CC mammogram of the right breast. 34-year-old patient.
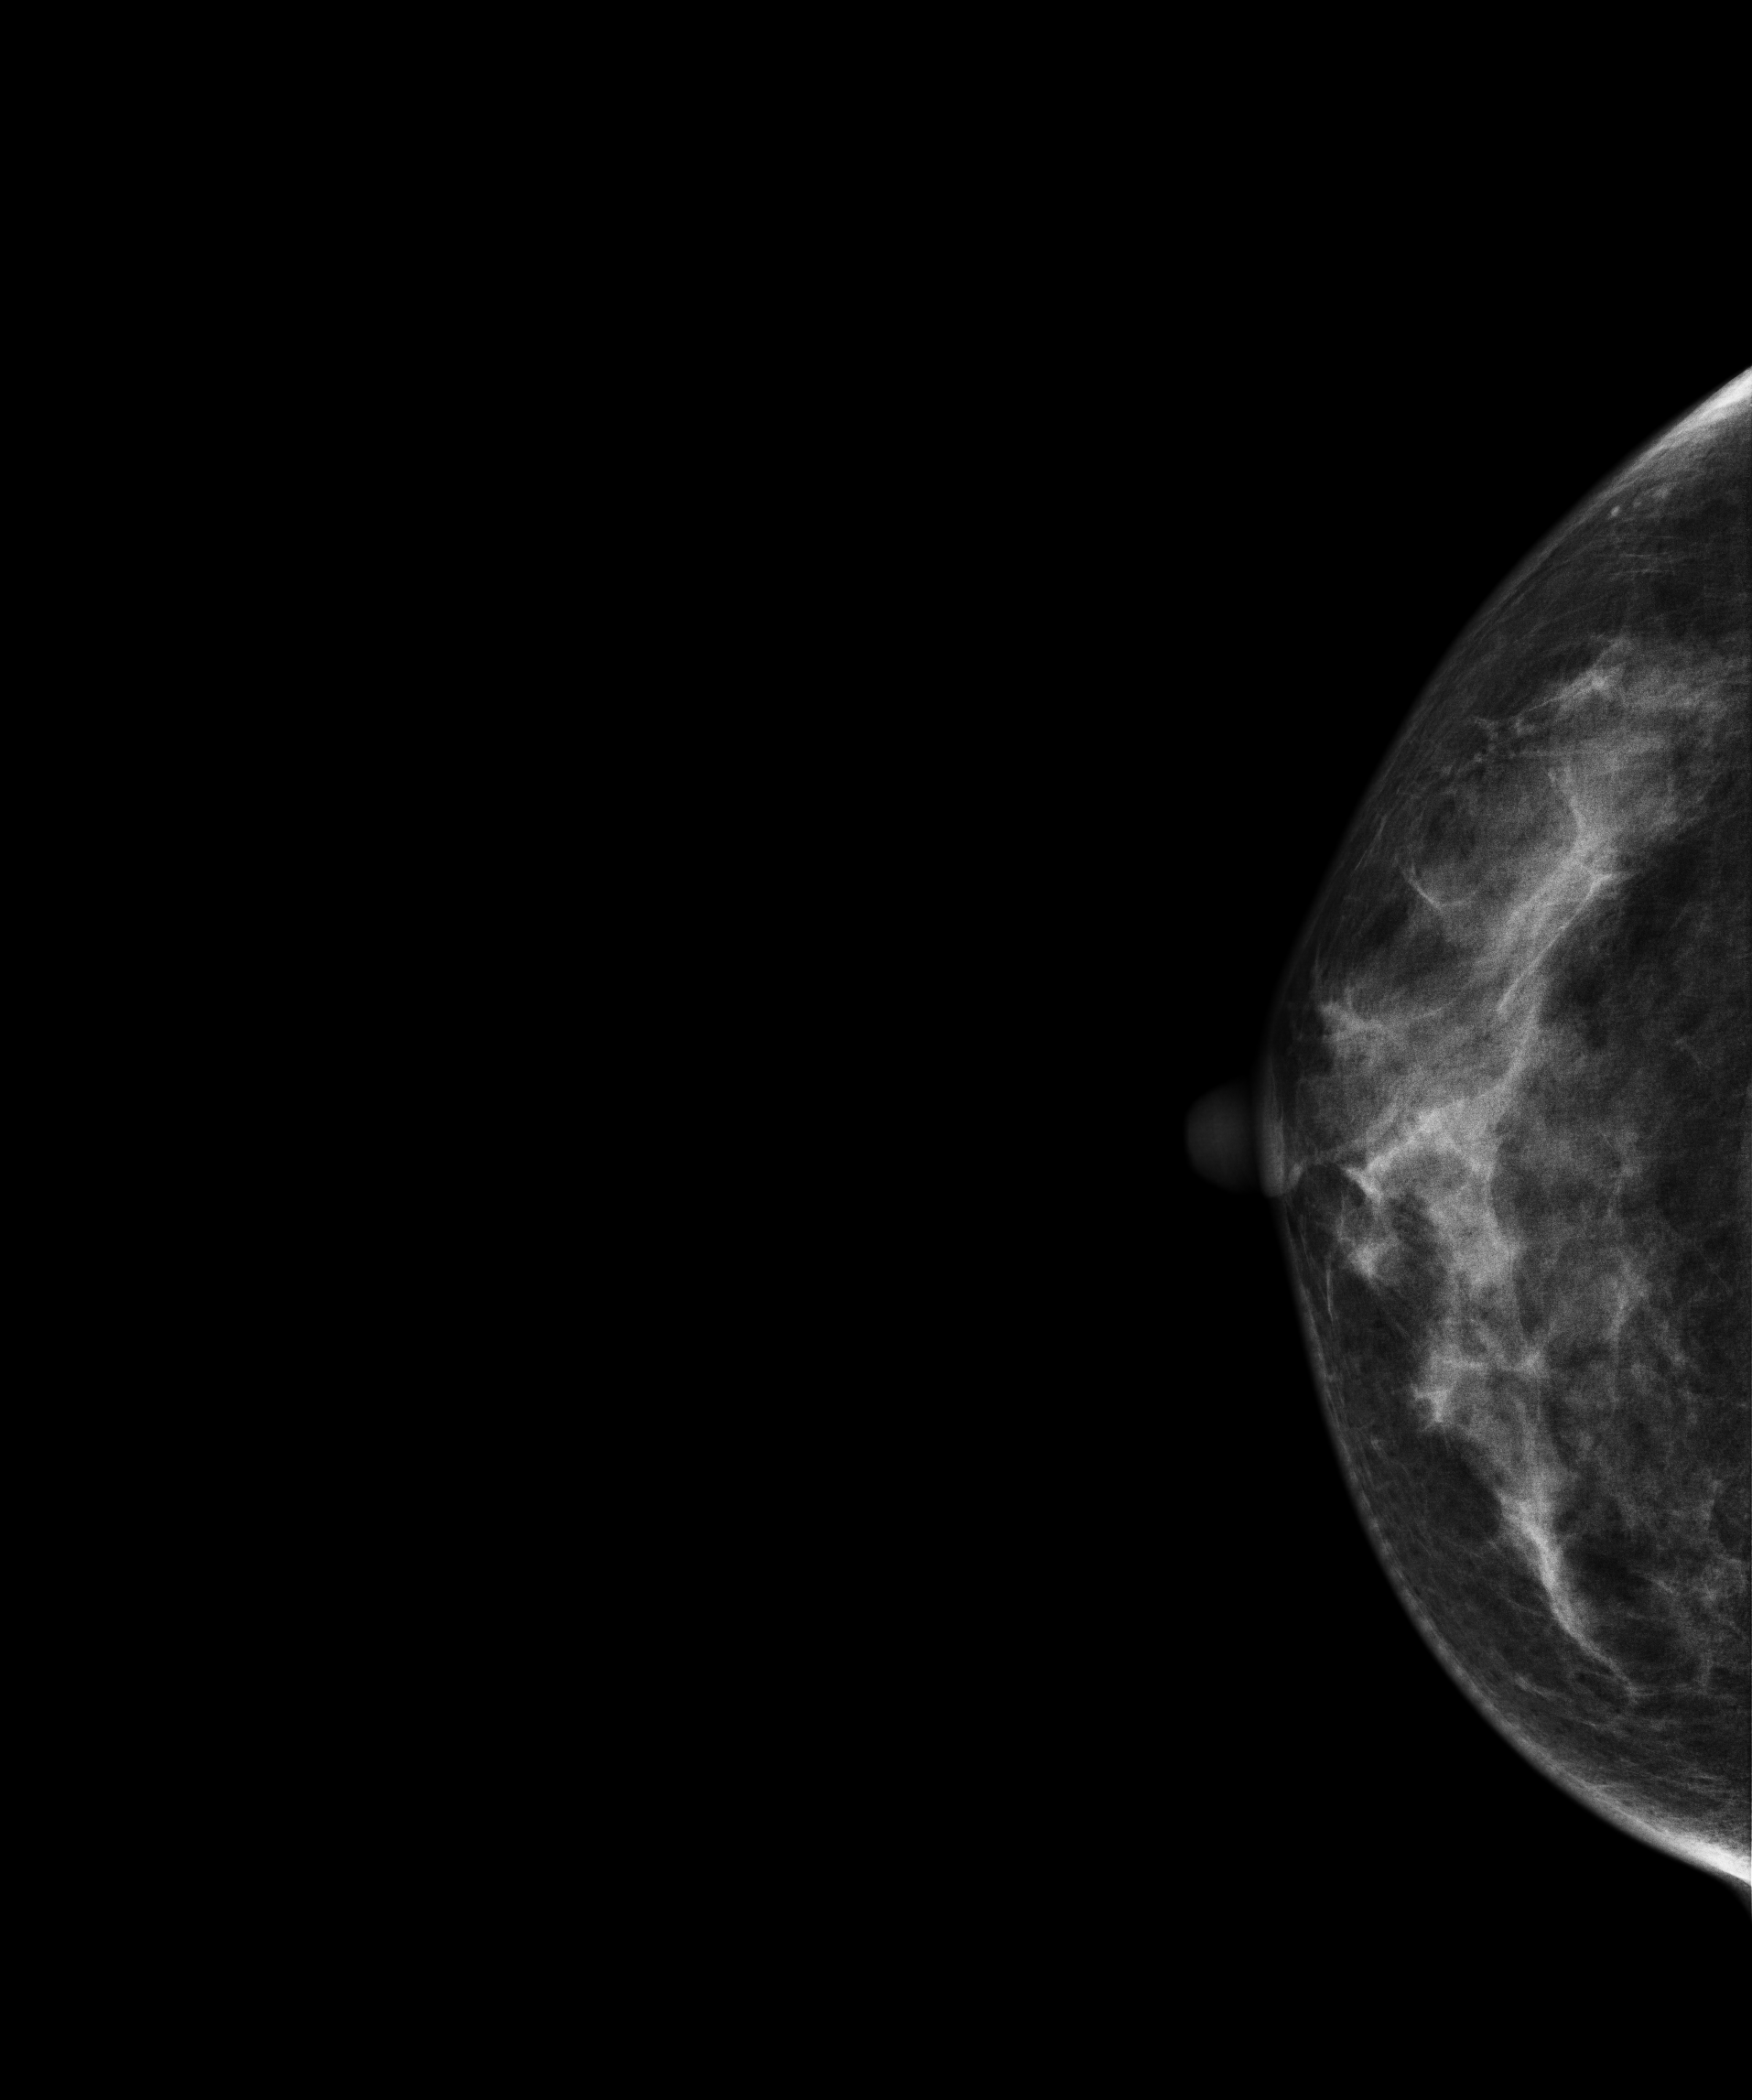
Contralateral breast — no documented abnormality on this side.